Mammogram — right medio-lateral oblique. Patient age 41.
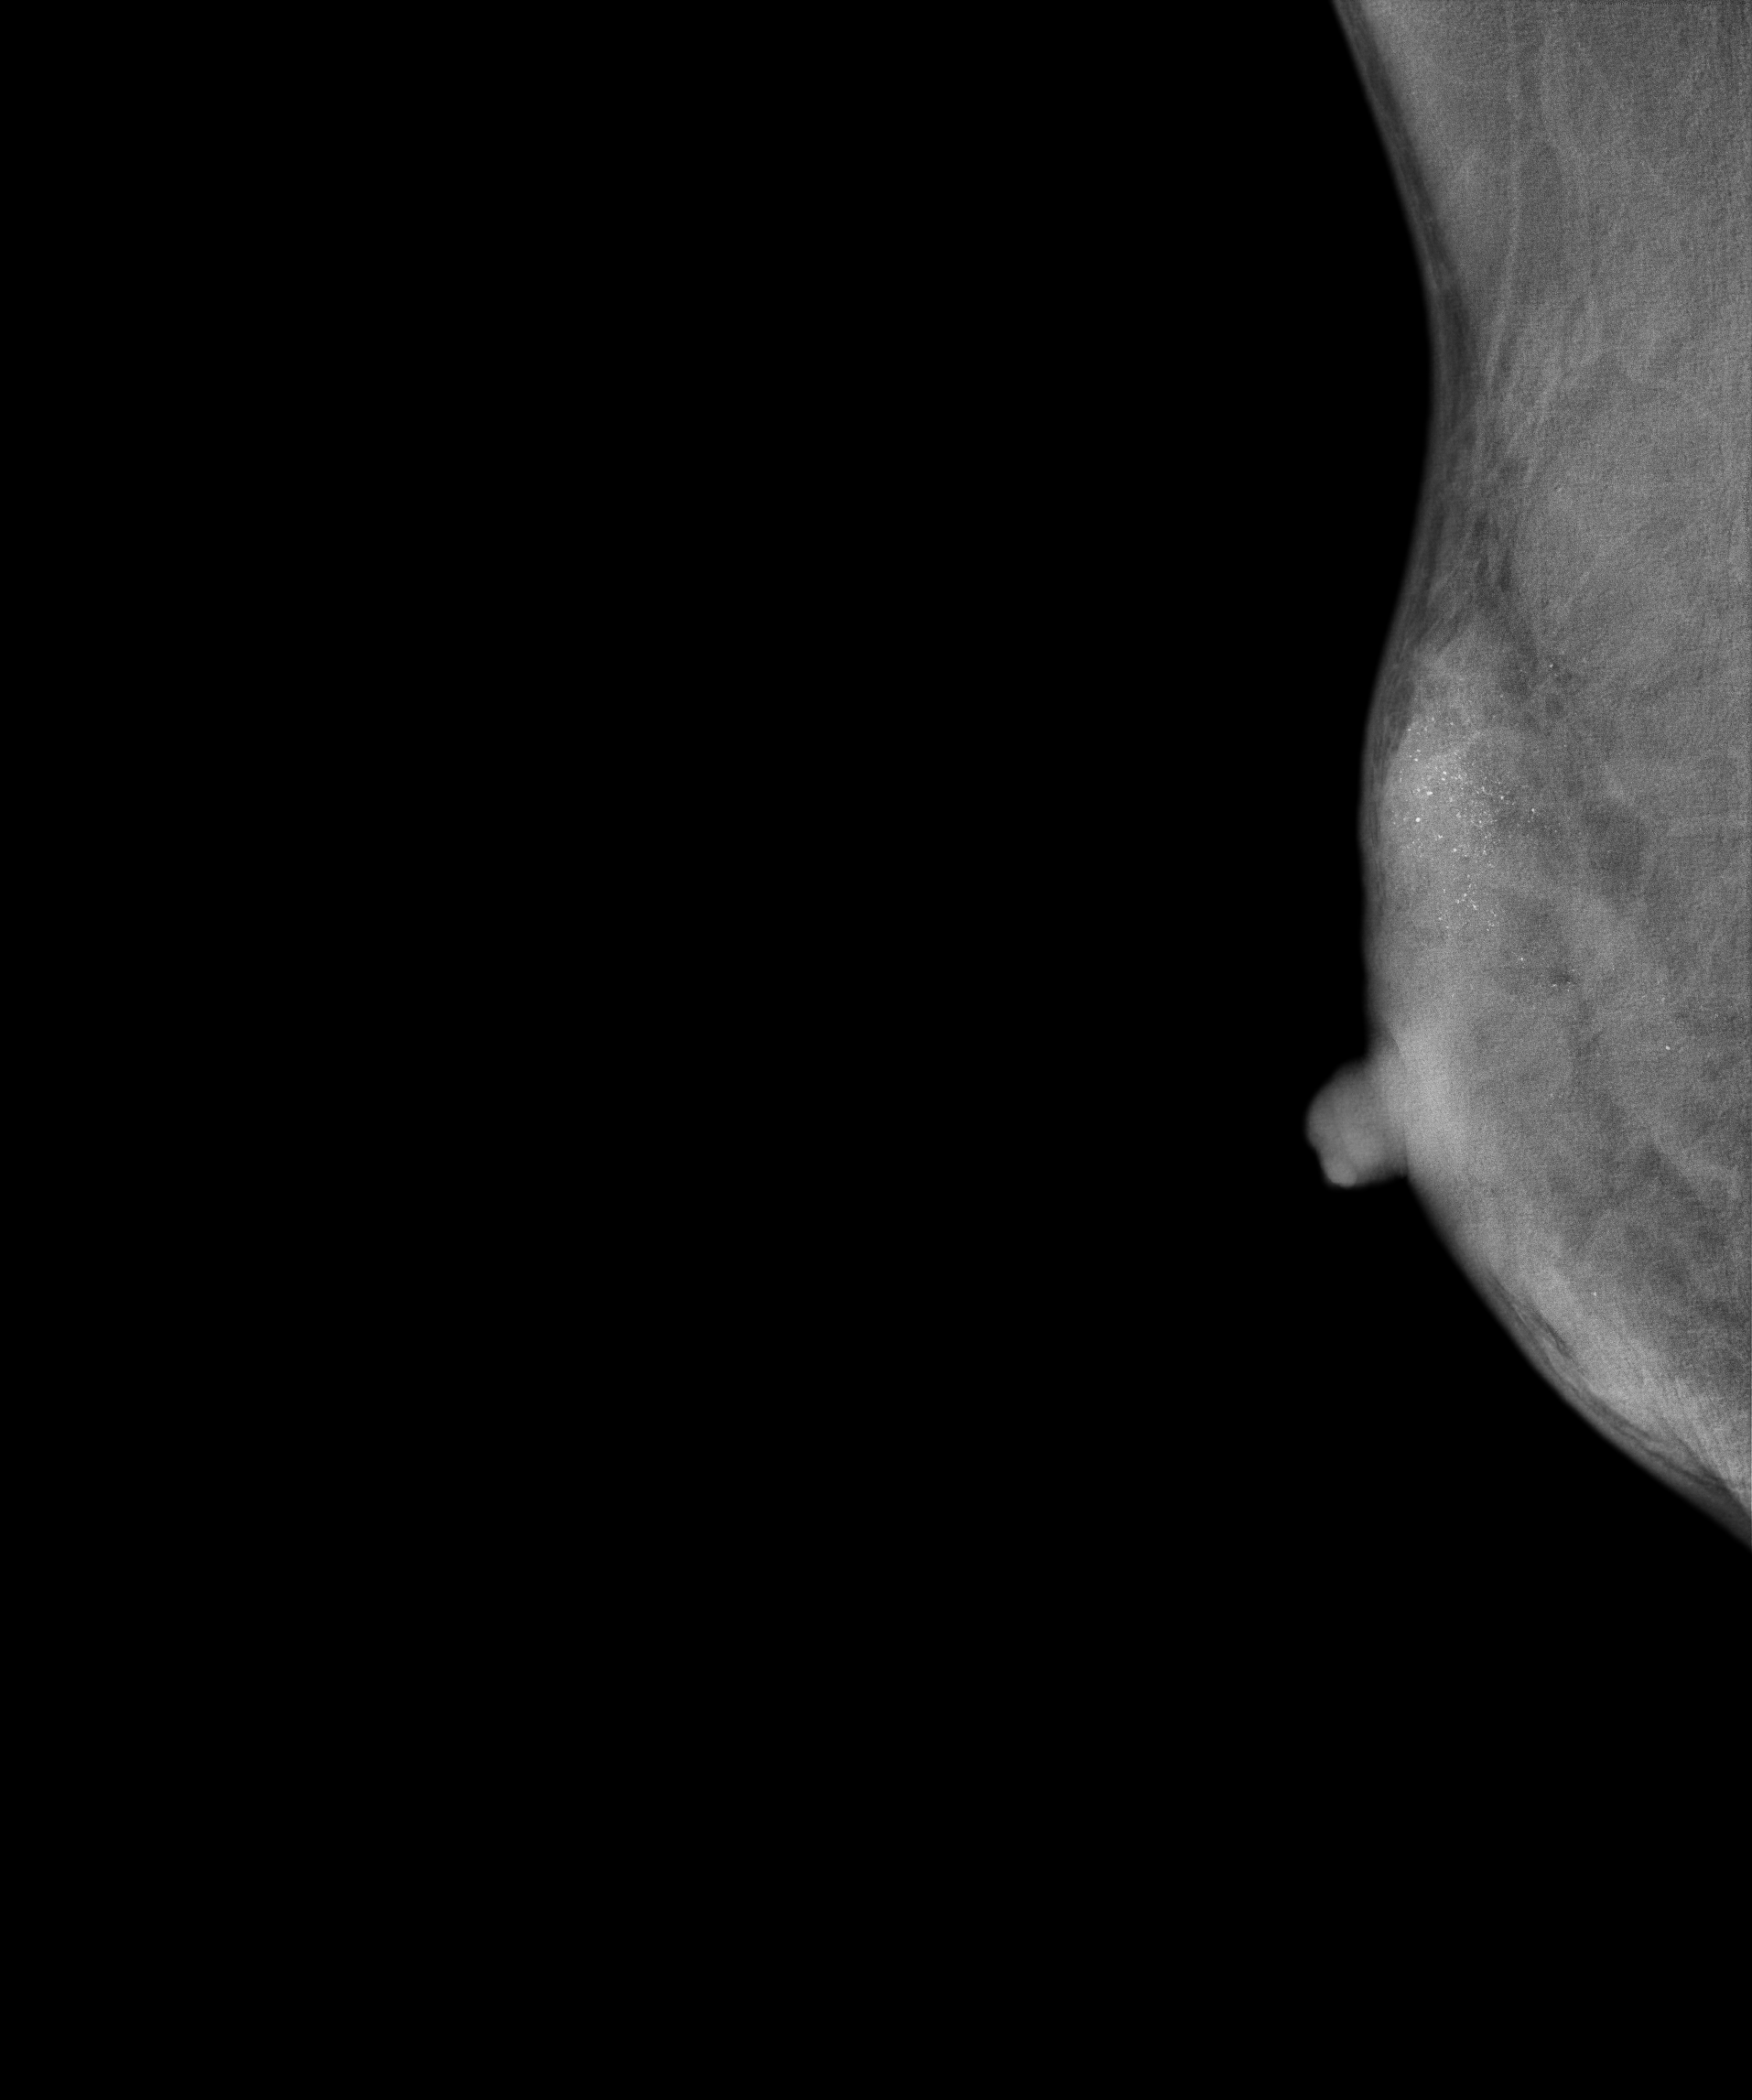
This breast has calcifications, biopsy-confirmed malignant.